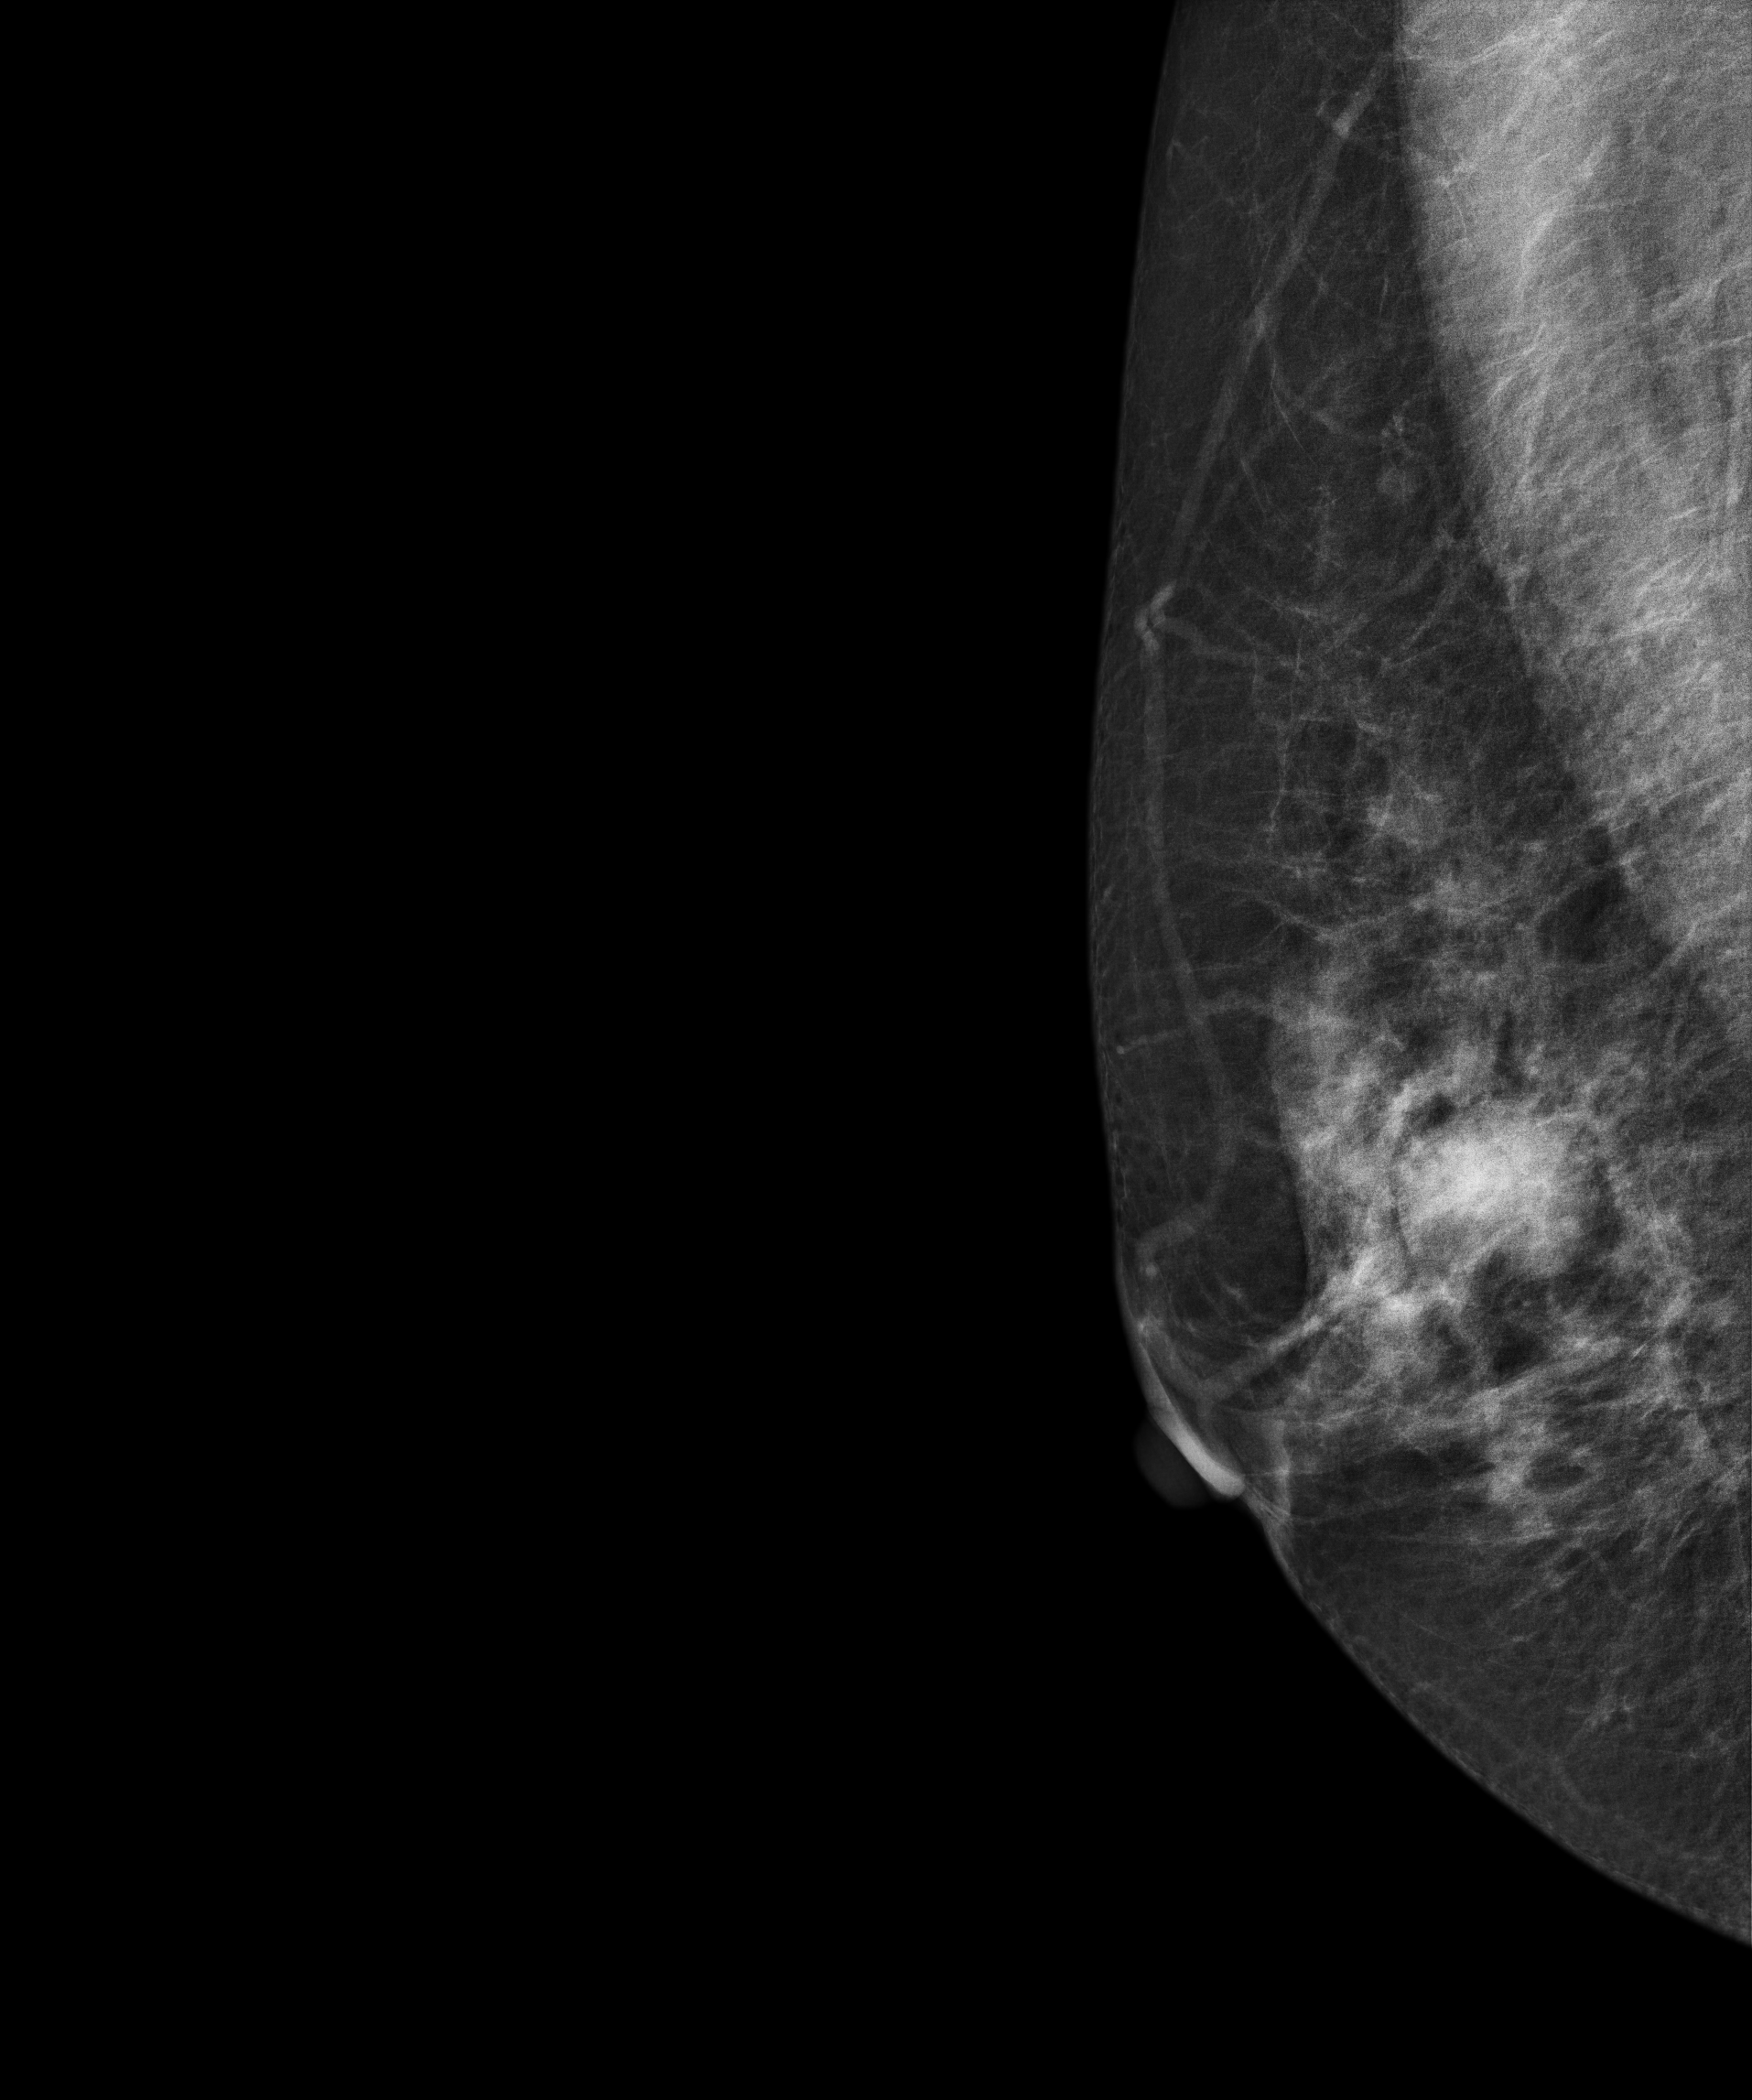
Mammogram — right MLO. 59-year-old patient.
This breast has a mass, histologically confirmed benign.